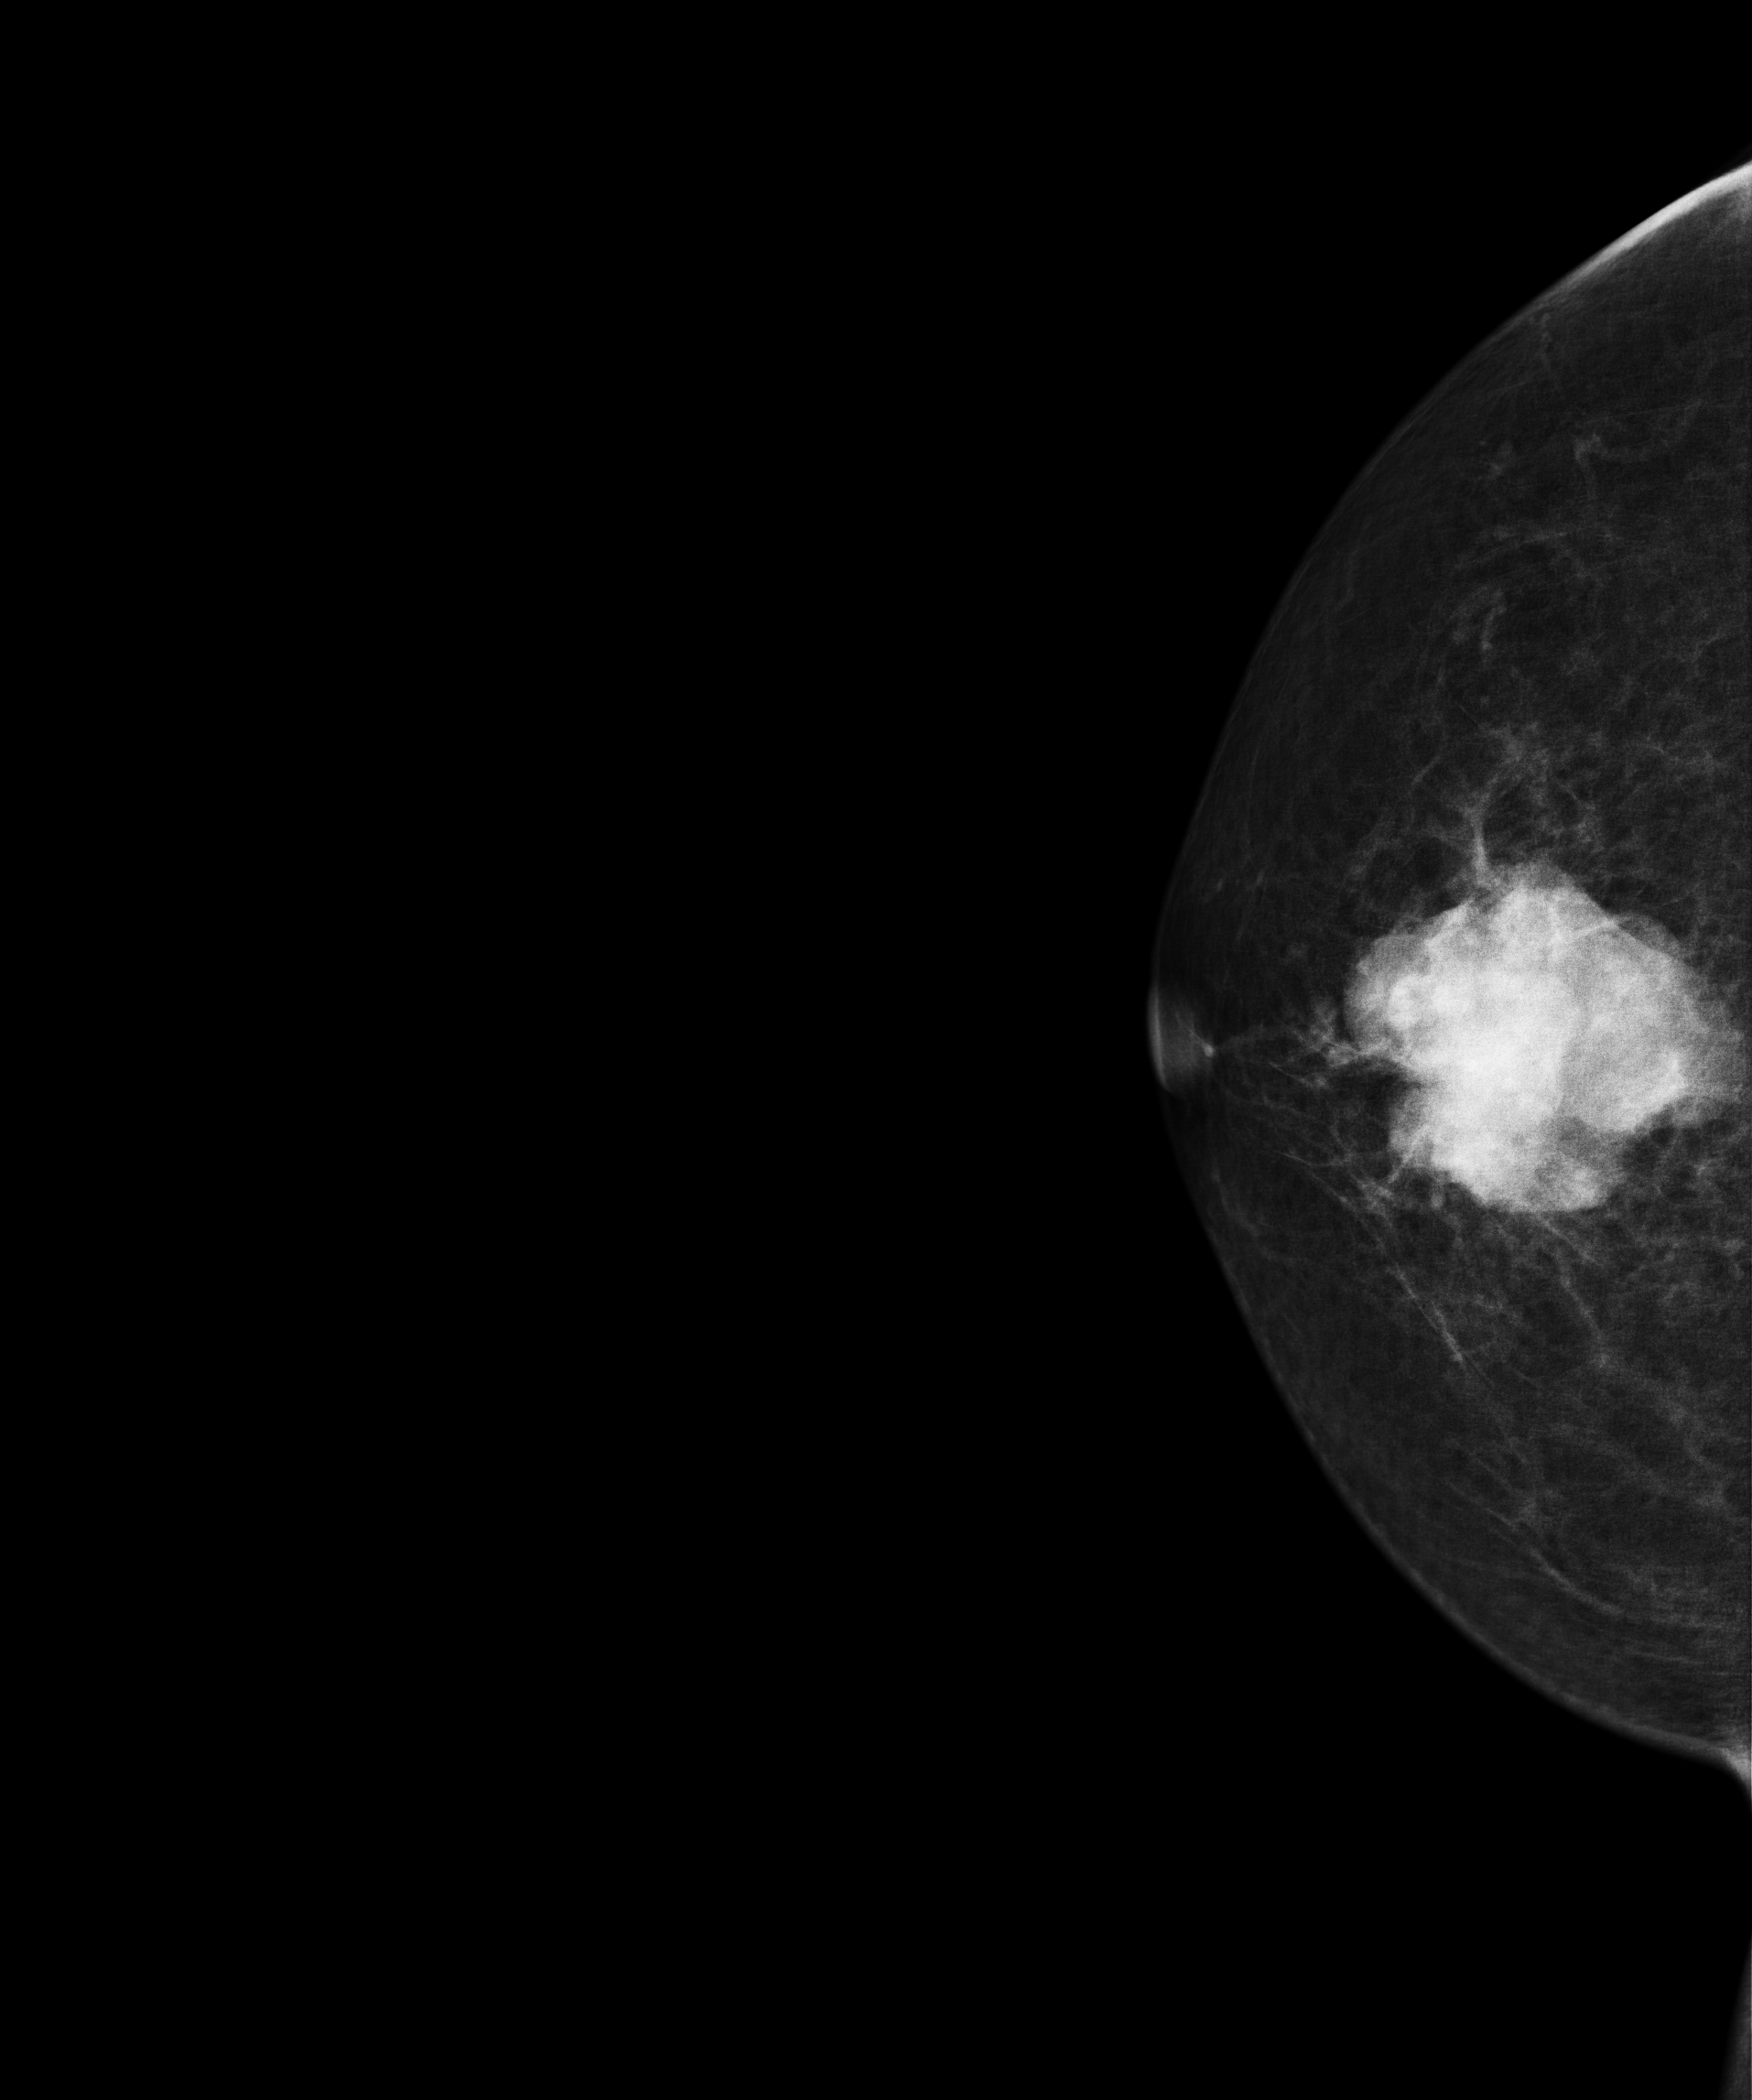
Digital mammography. Right breast, CC projection. Patient age 72.
This breast has a mass, histologically confirmed malignant.